Mammogram — left MLO. Patient age 44.
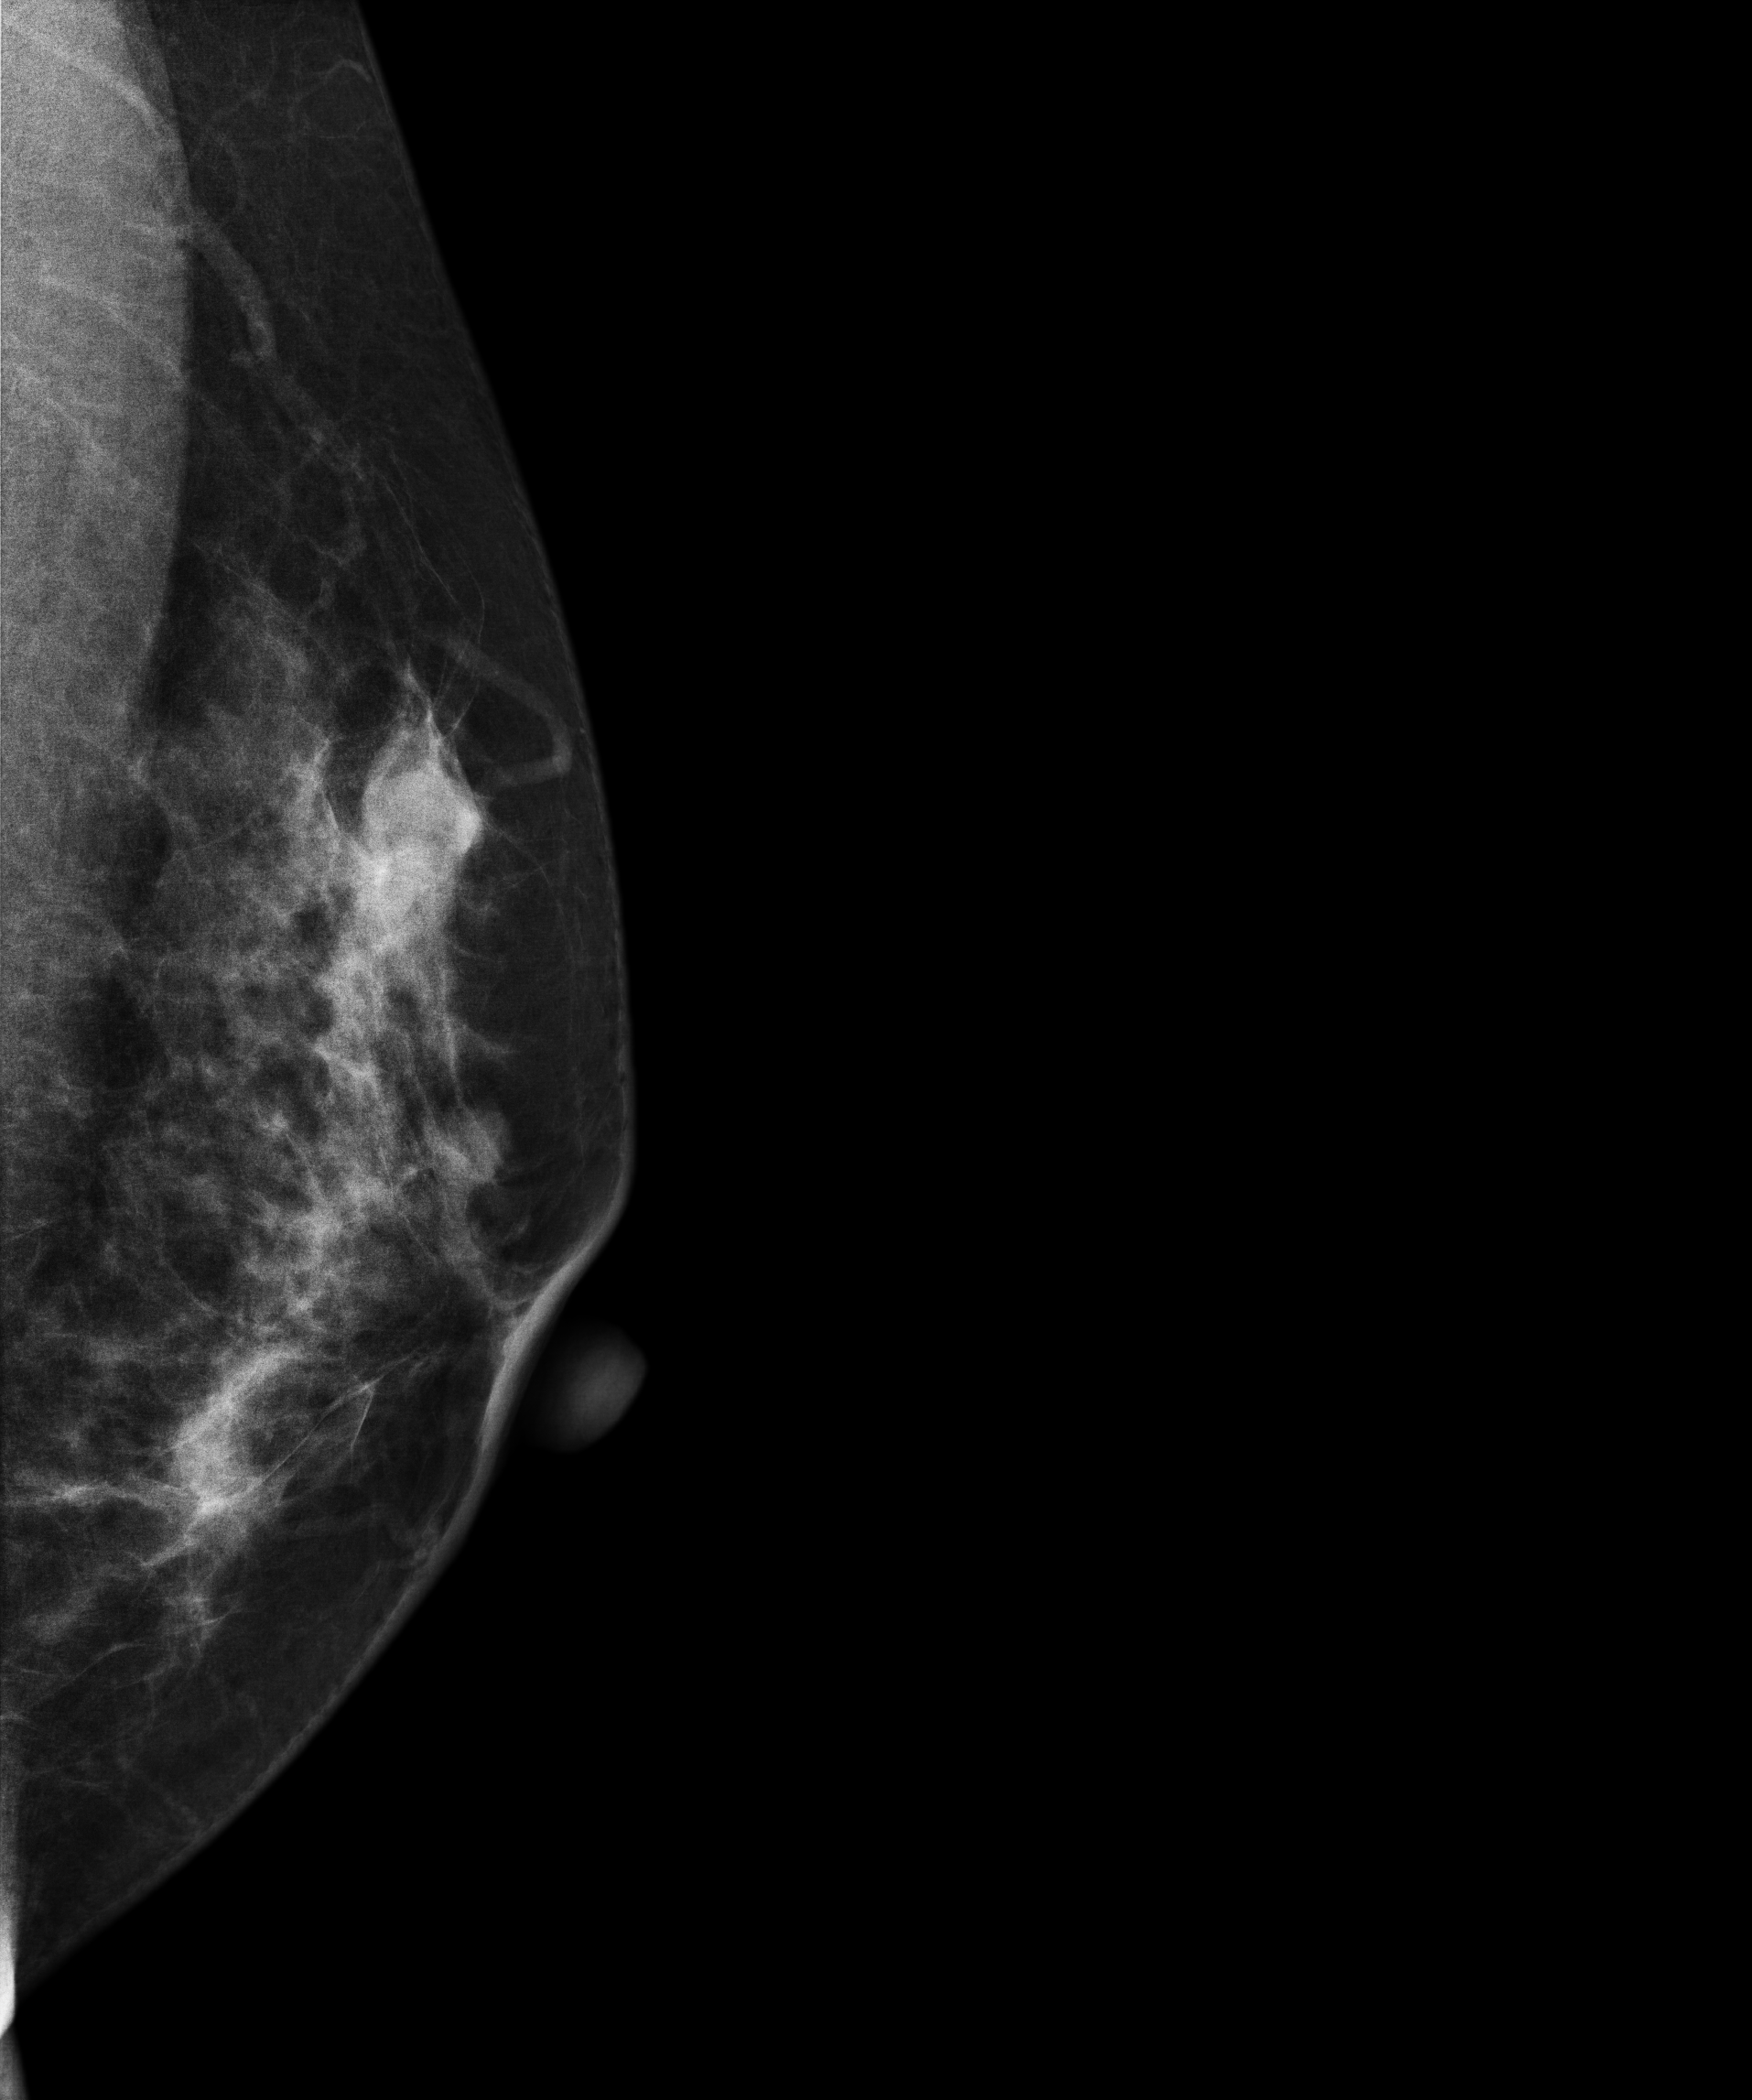
This breast has a mass, pathology-confirmed benign.